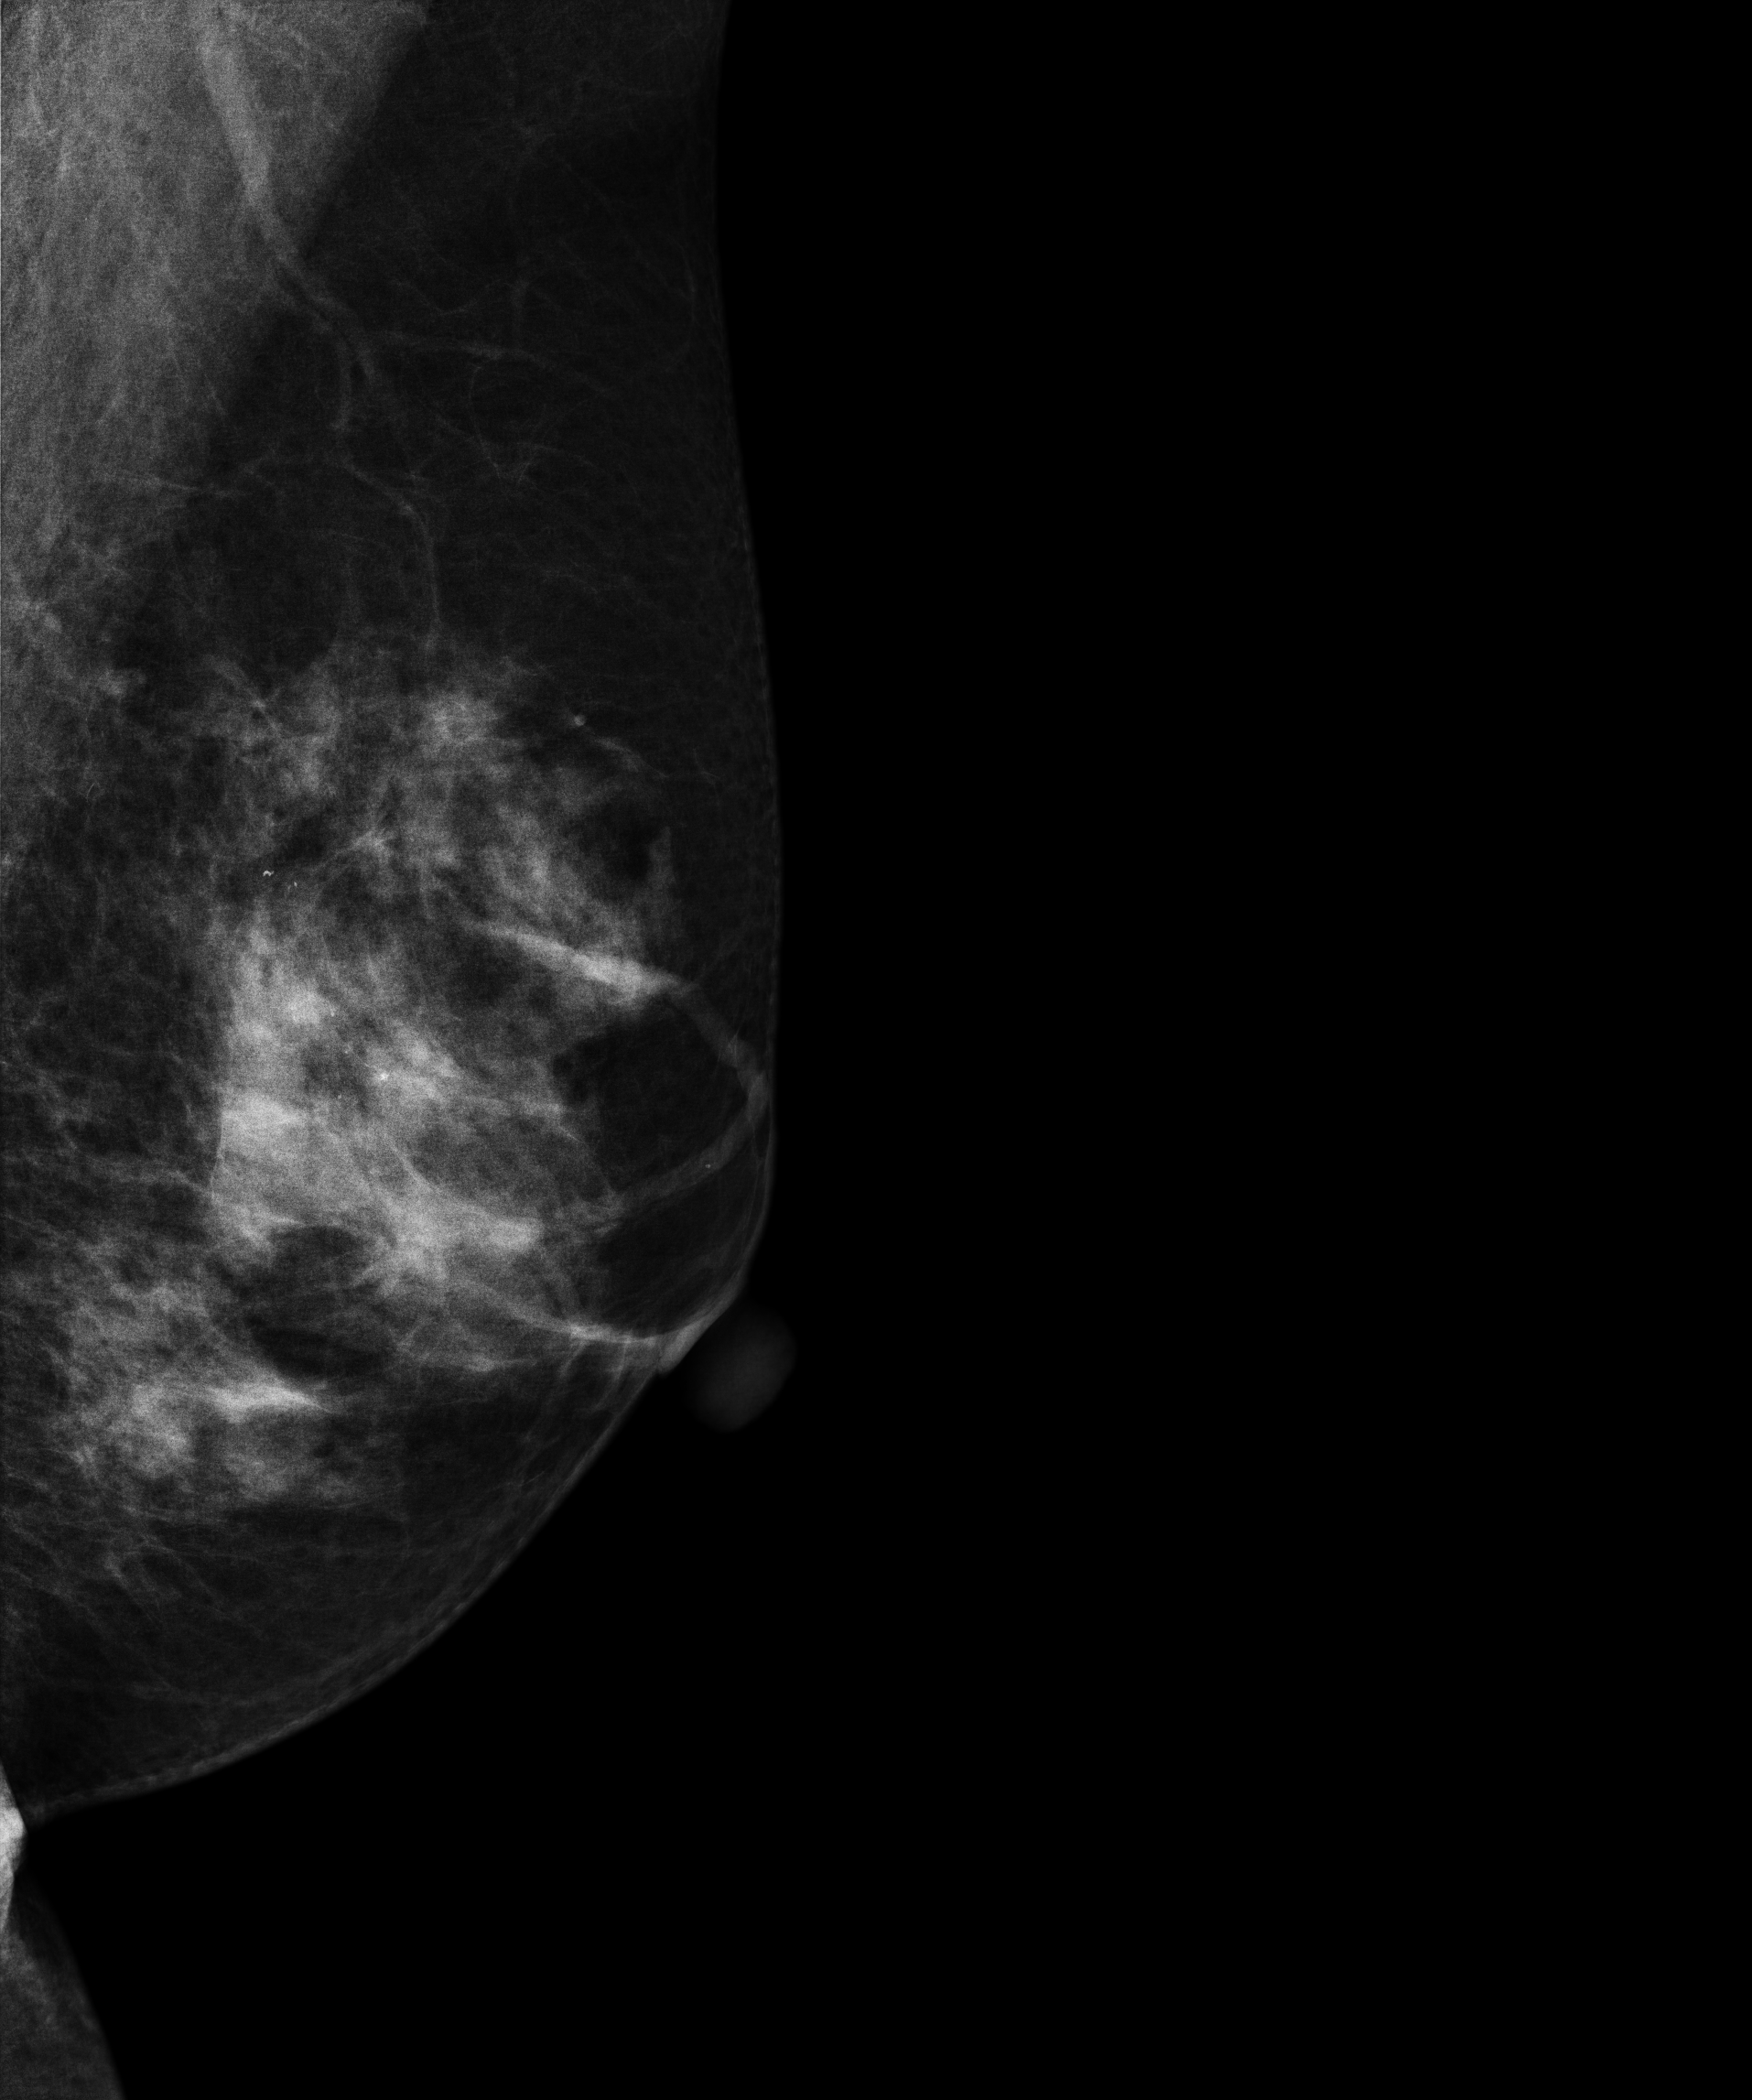
MLO mammogram of the left breast. 52 y/o patient.
This breast has a mass and calcifications, biopsy-proven malignant.